Mammogram, left breast, medio-lateral oblique view. 46-year-old patient.
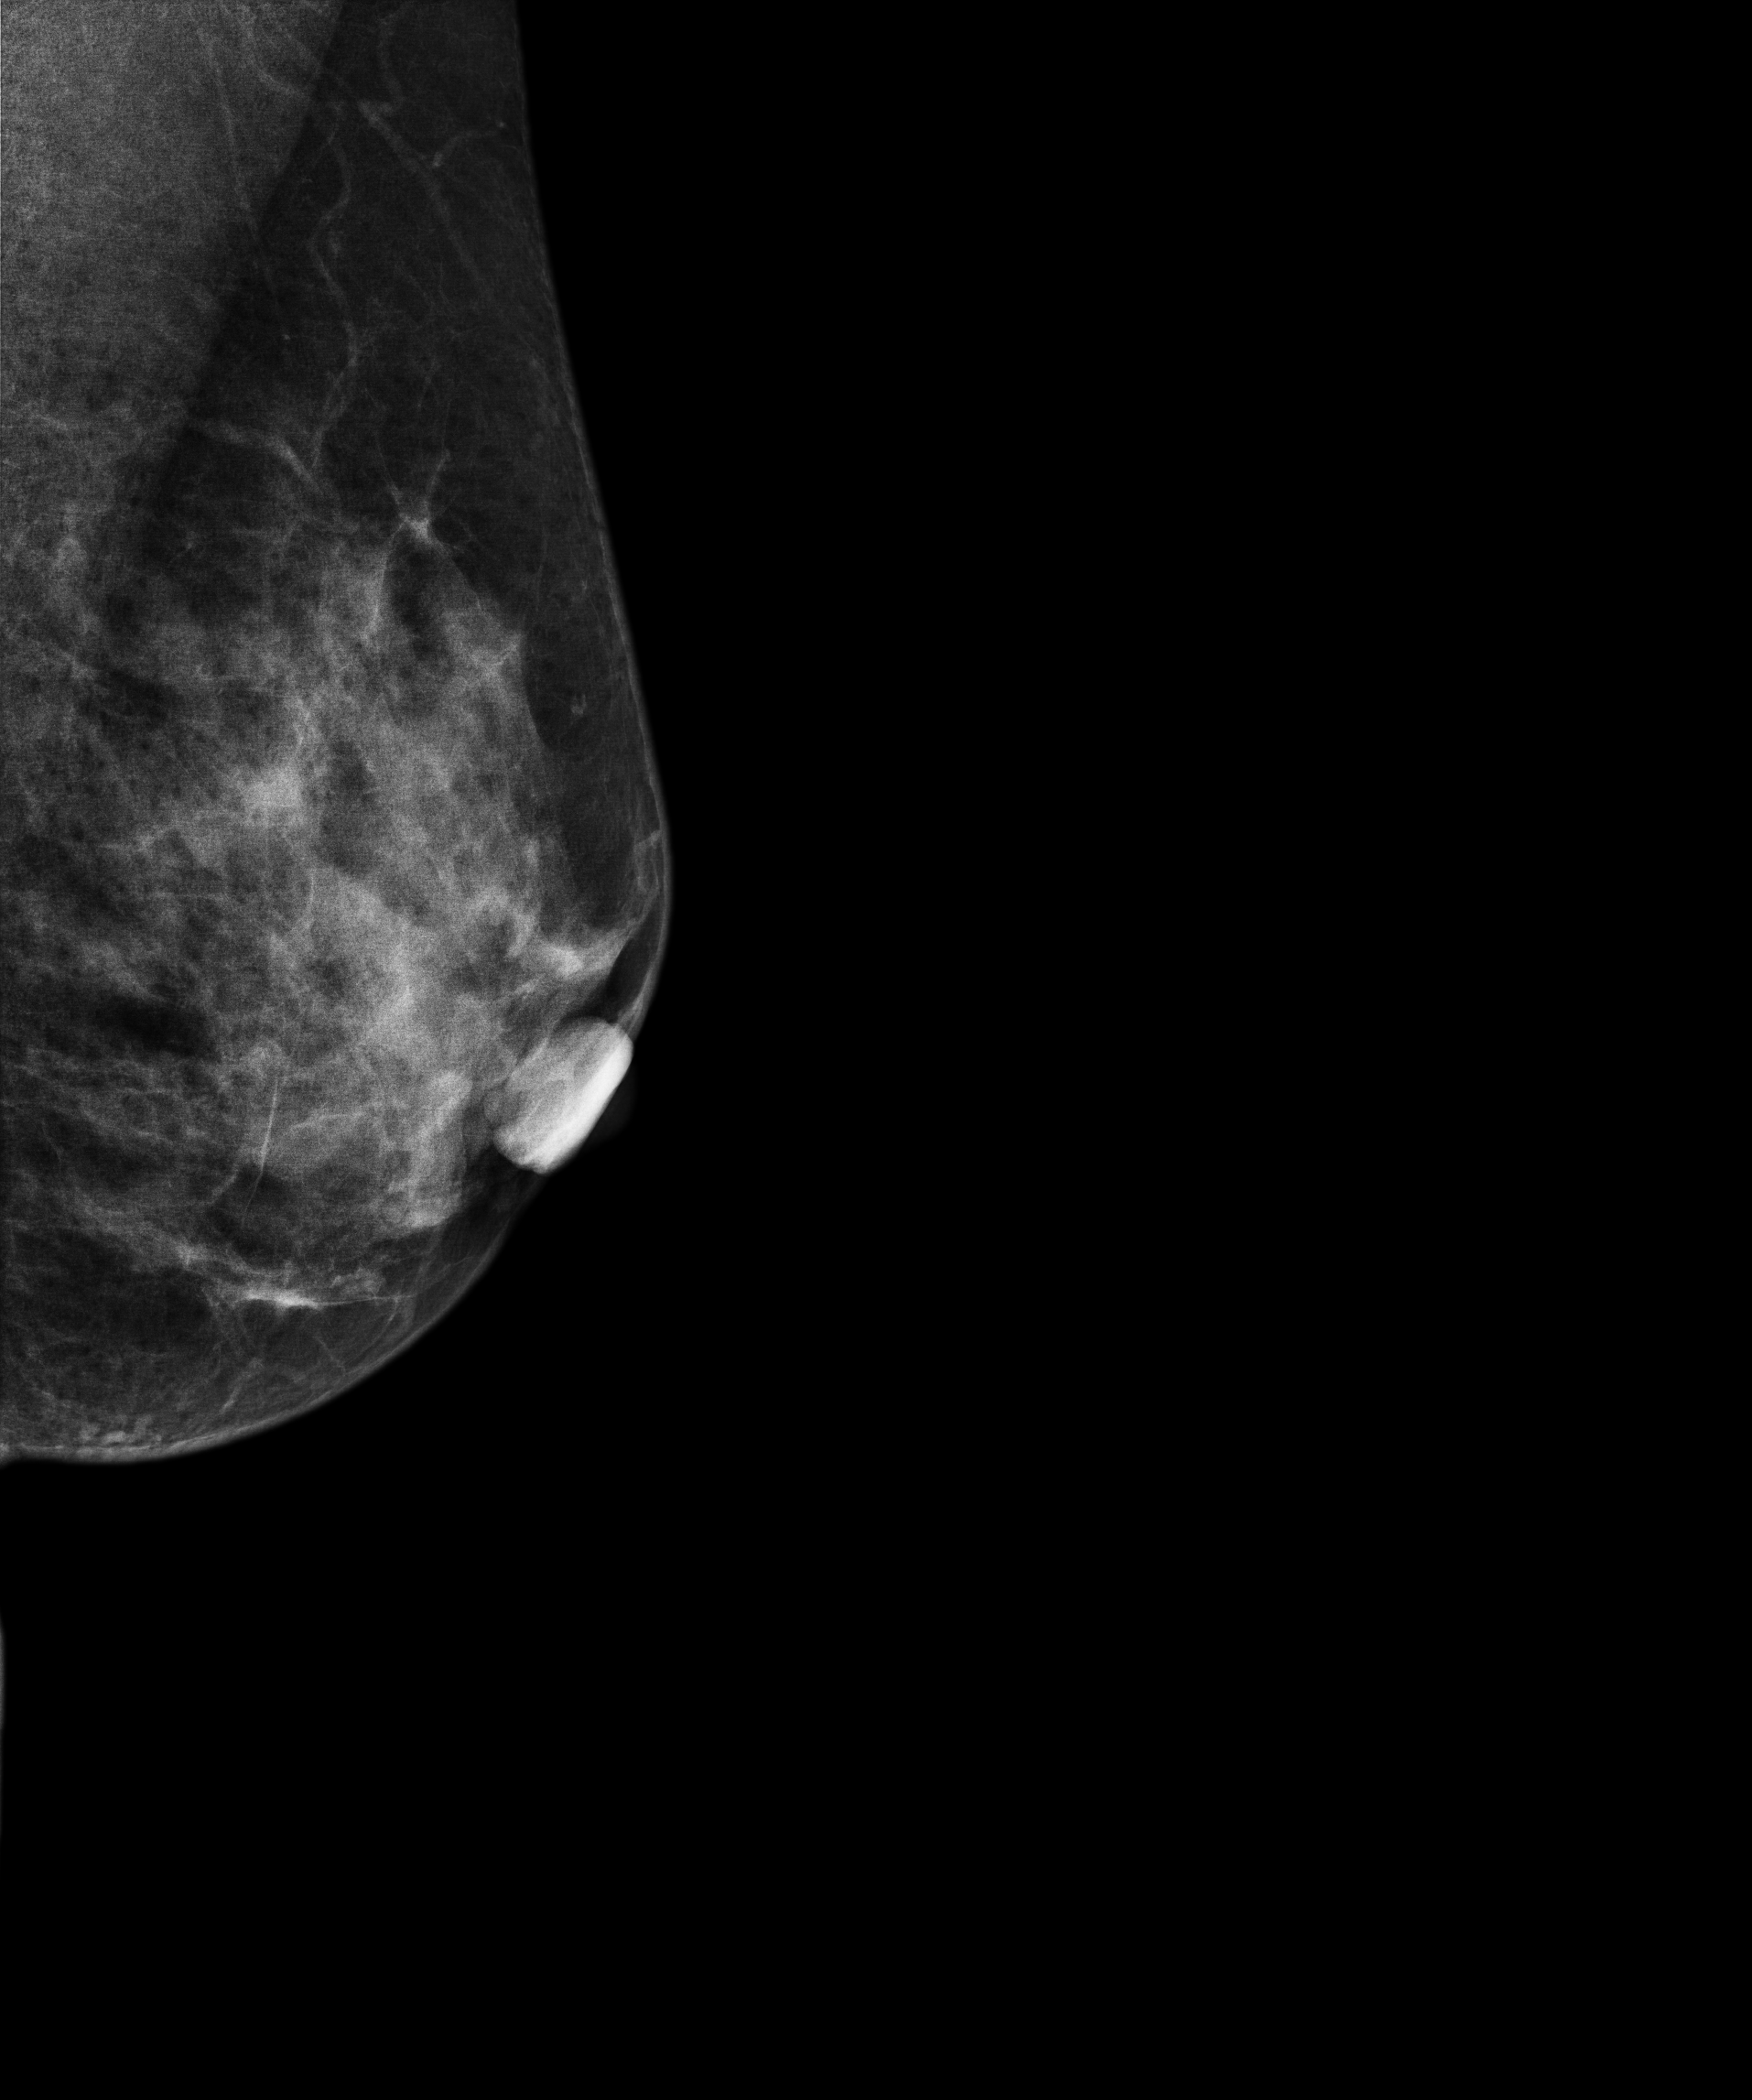
Contralateral breast — no documented abnormality on this side.